Mammogram — left medio-lateral oblique. 59 y/o patient.
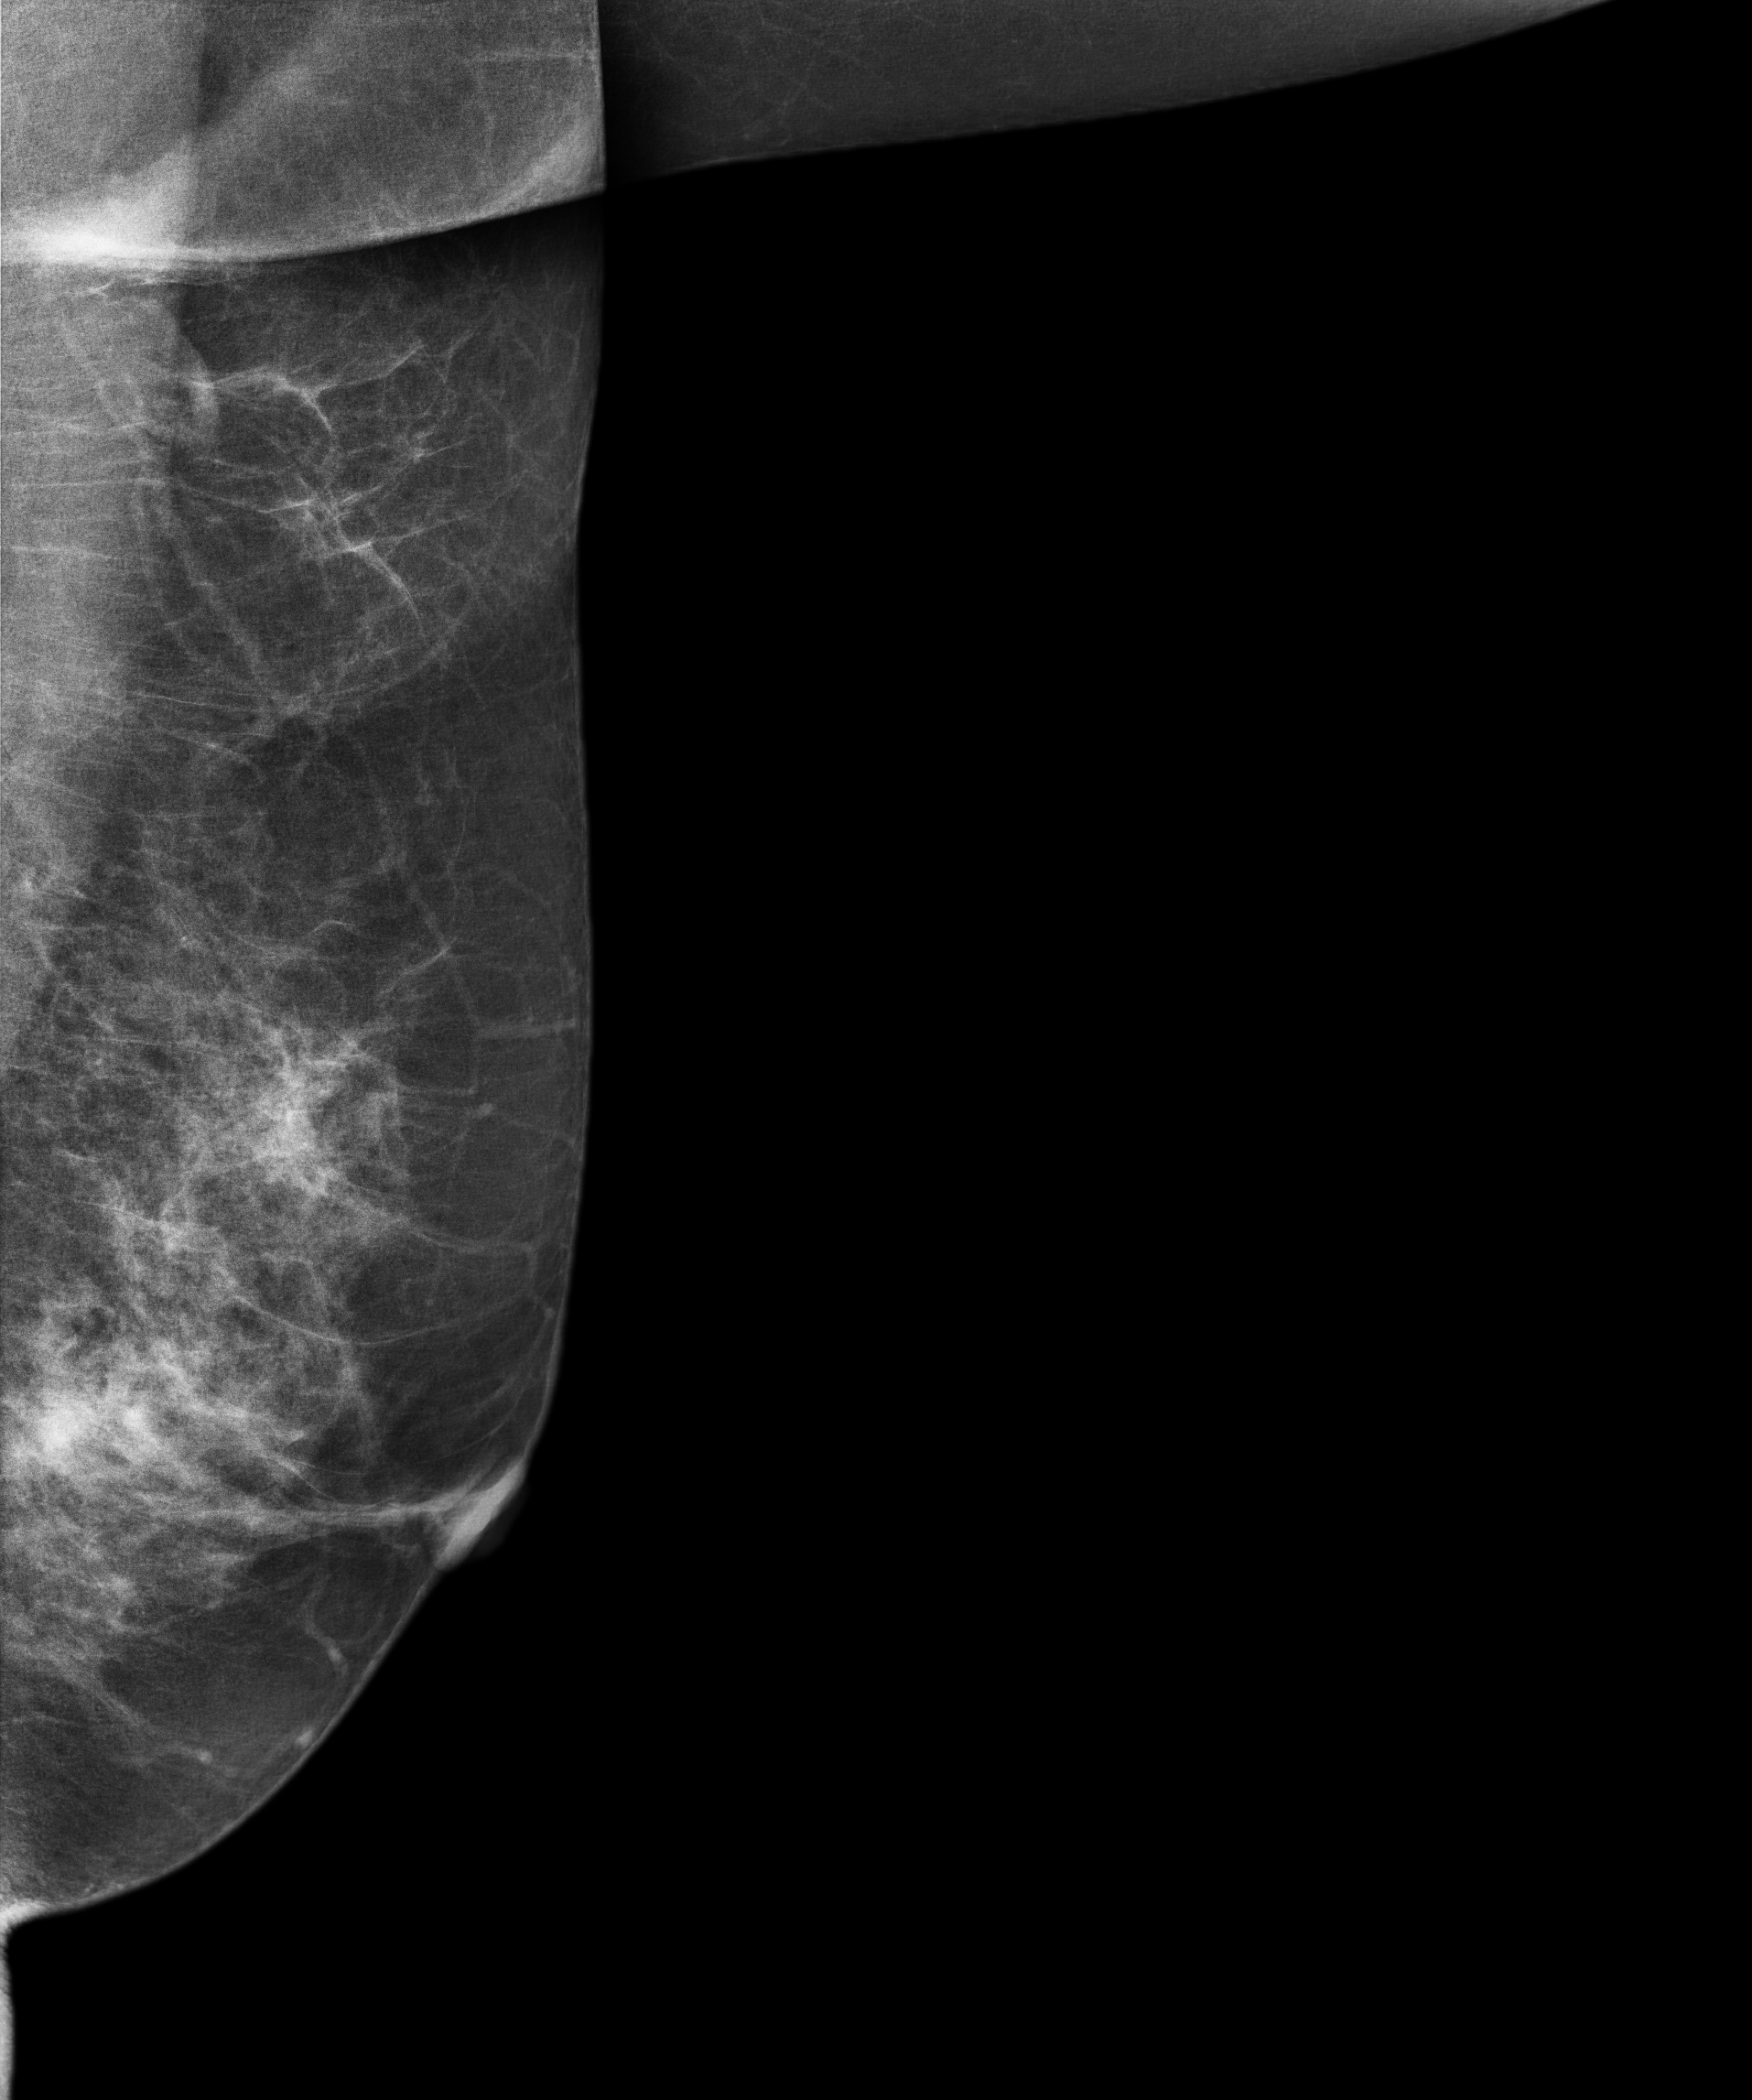
This breast has a mass, histologically confirmed malignant. Molecular subtype: luminal A.